Mammogram — right cranio-caudal. 34 y/o patient.
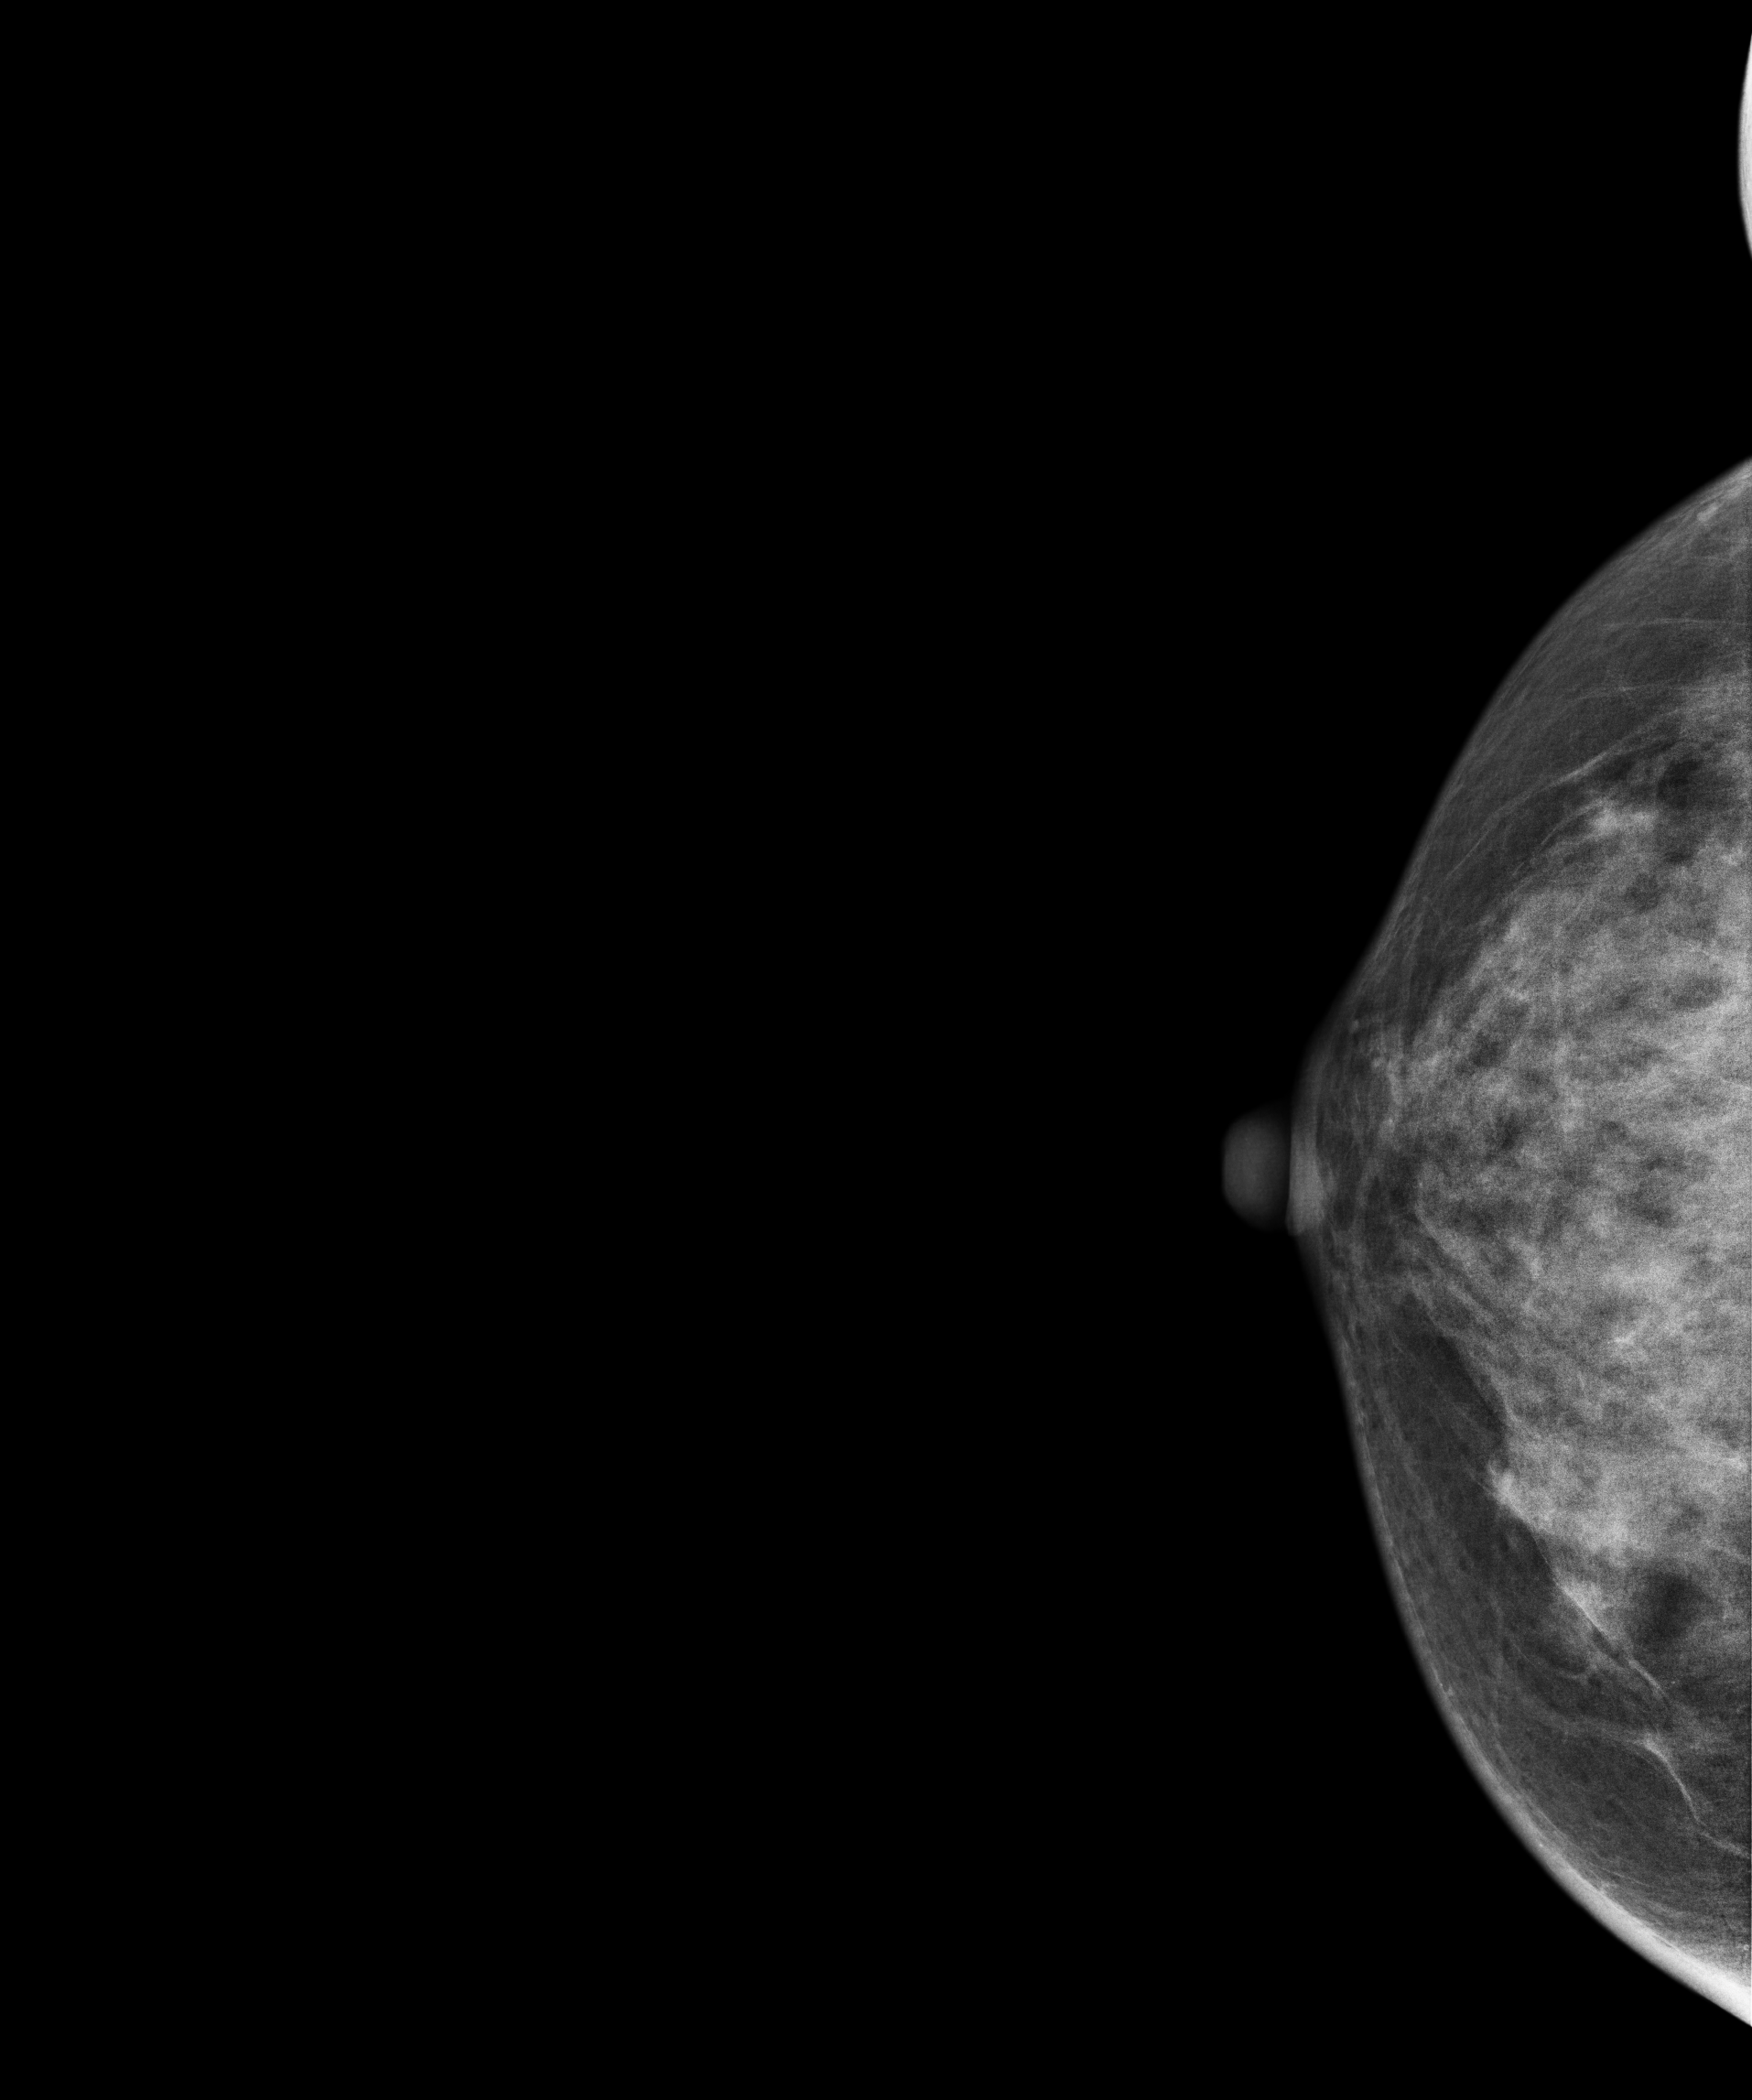
Contralateral breast — no documented abnormality on this side.